Cranio-caudal mammogram of the right breast. 46 y/o patient.
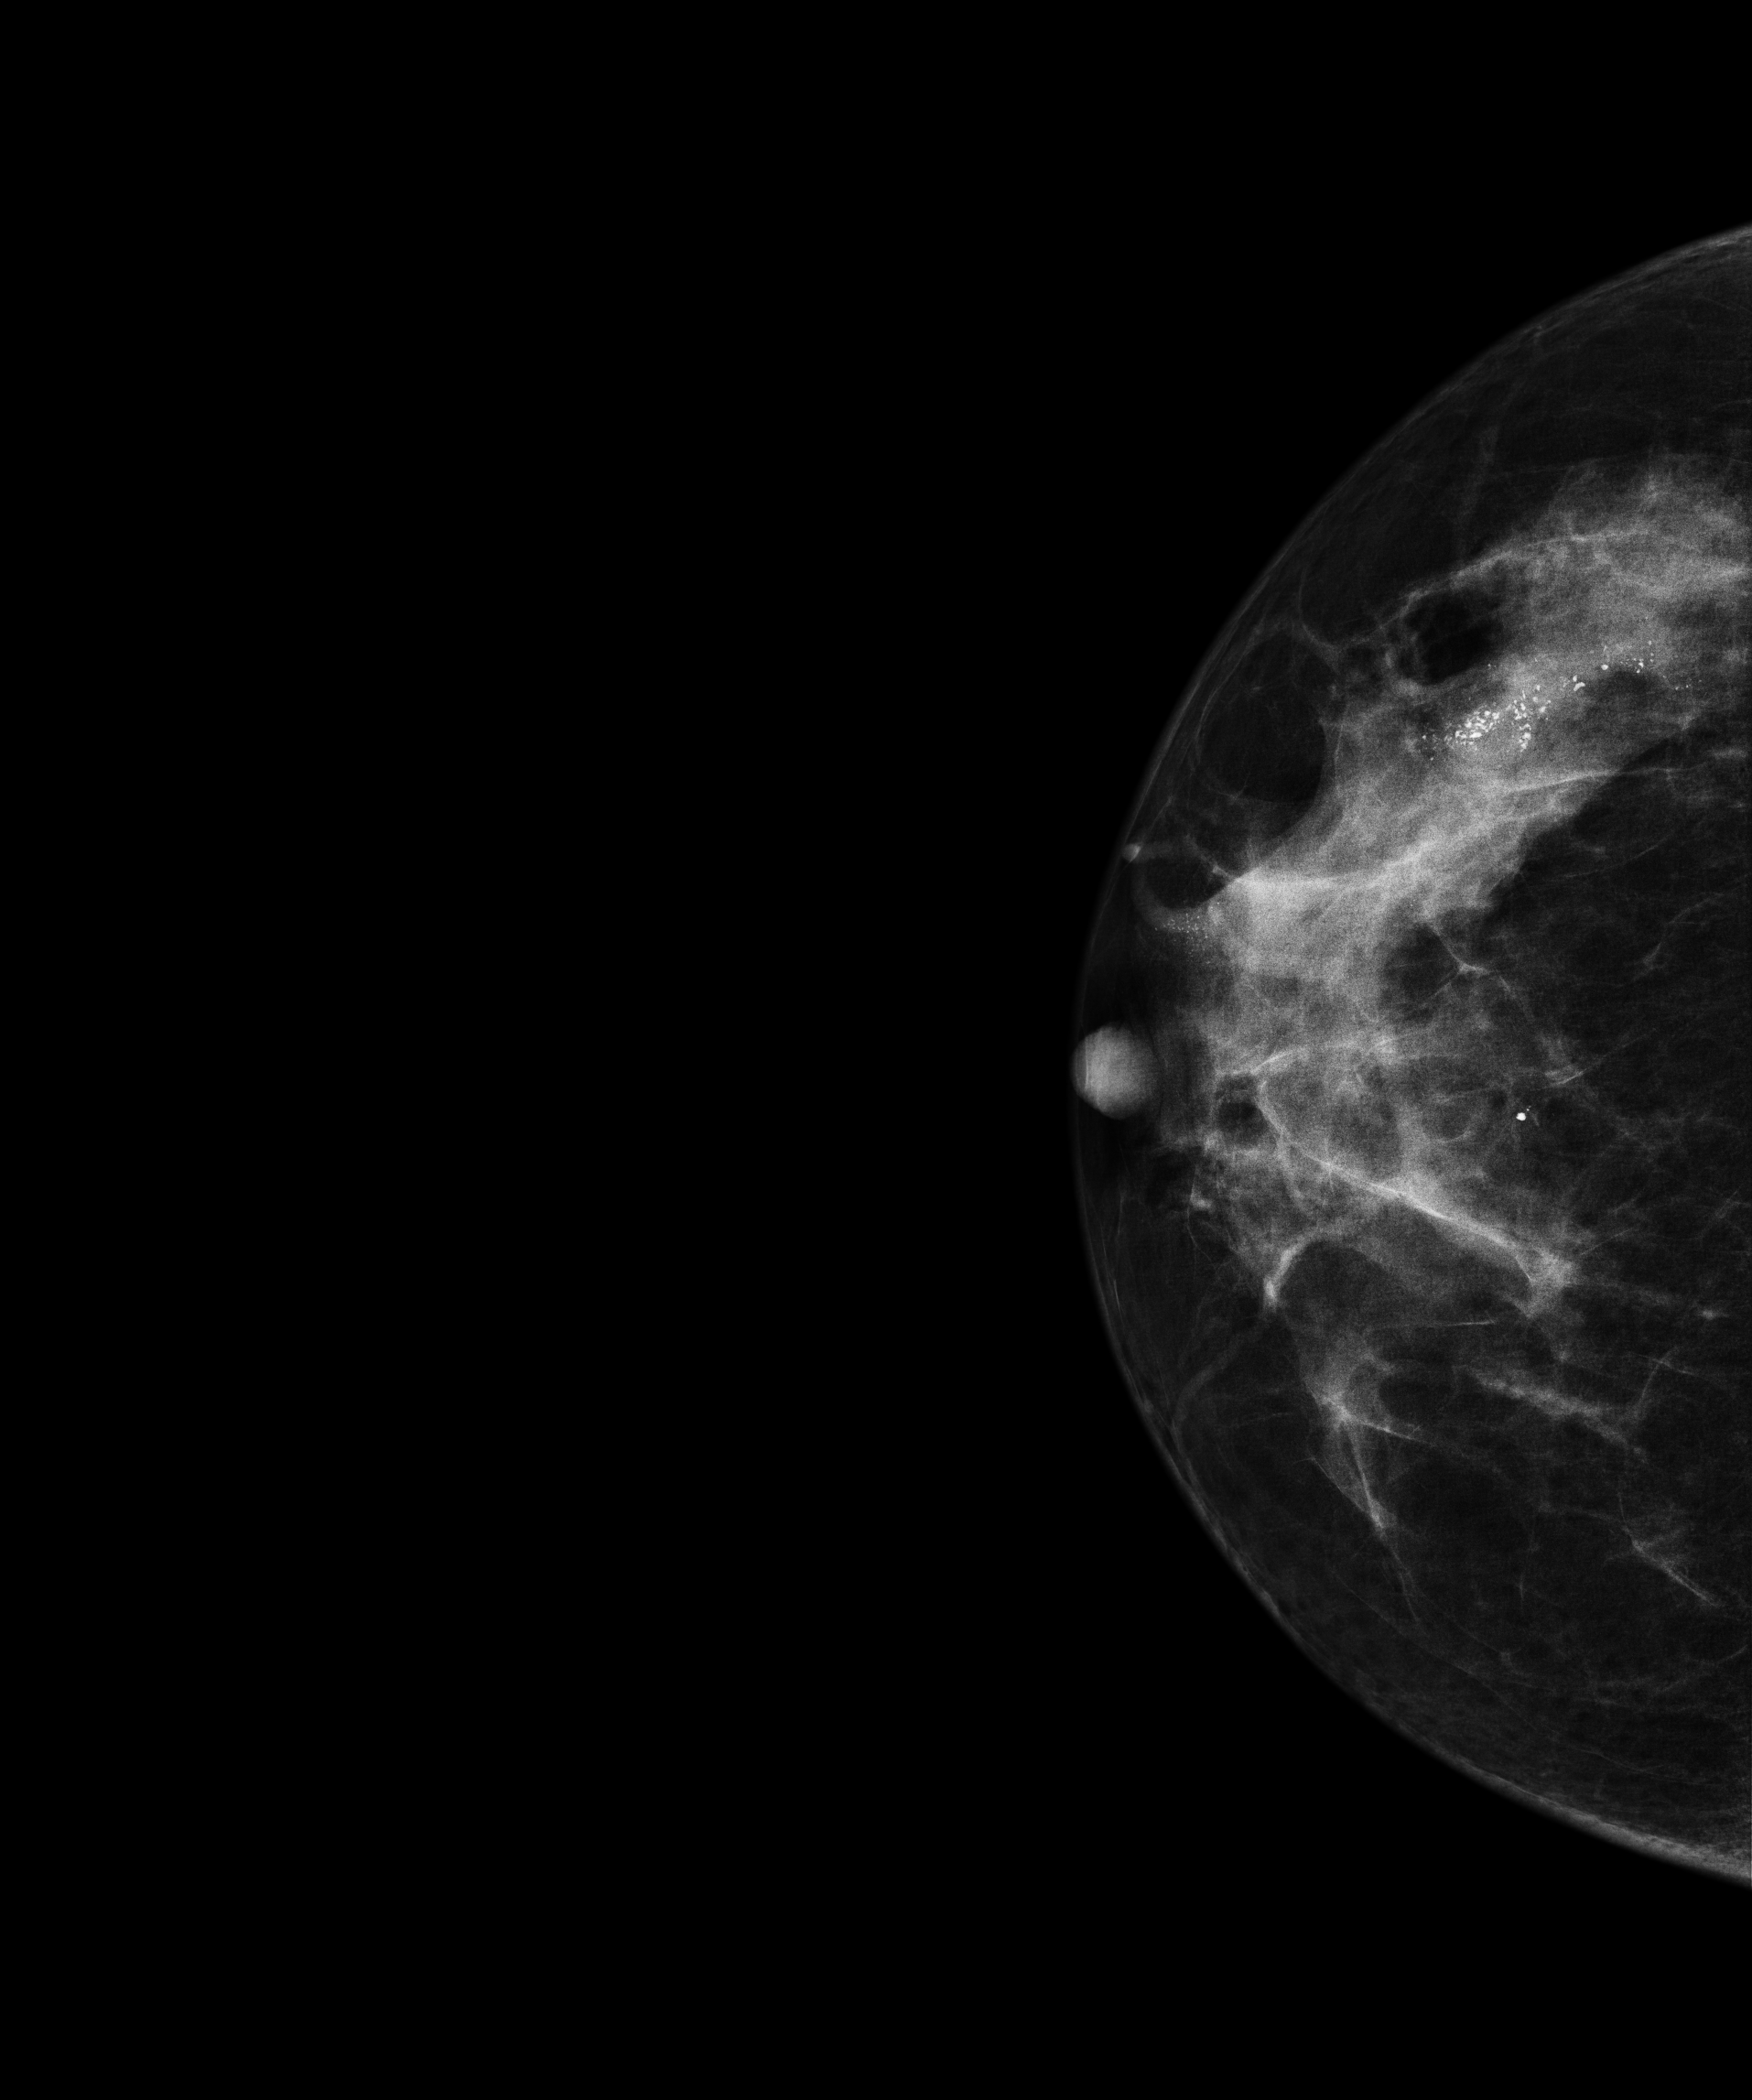
This breast has calcifications, biopsy-proven malignant.